Mammogram, right breast, medio-lateral oblique view. 49 y/o patient.
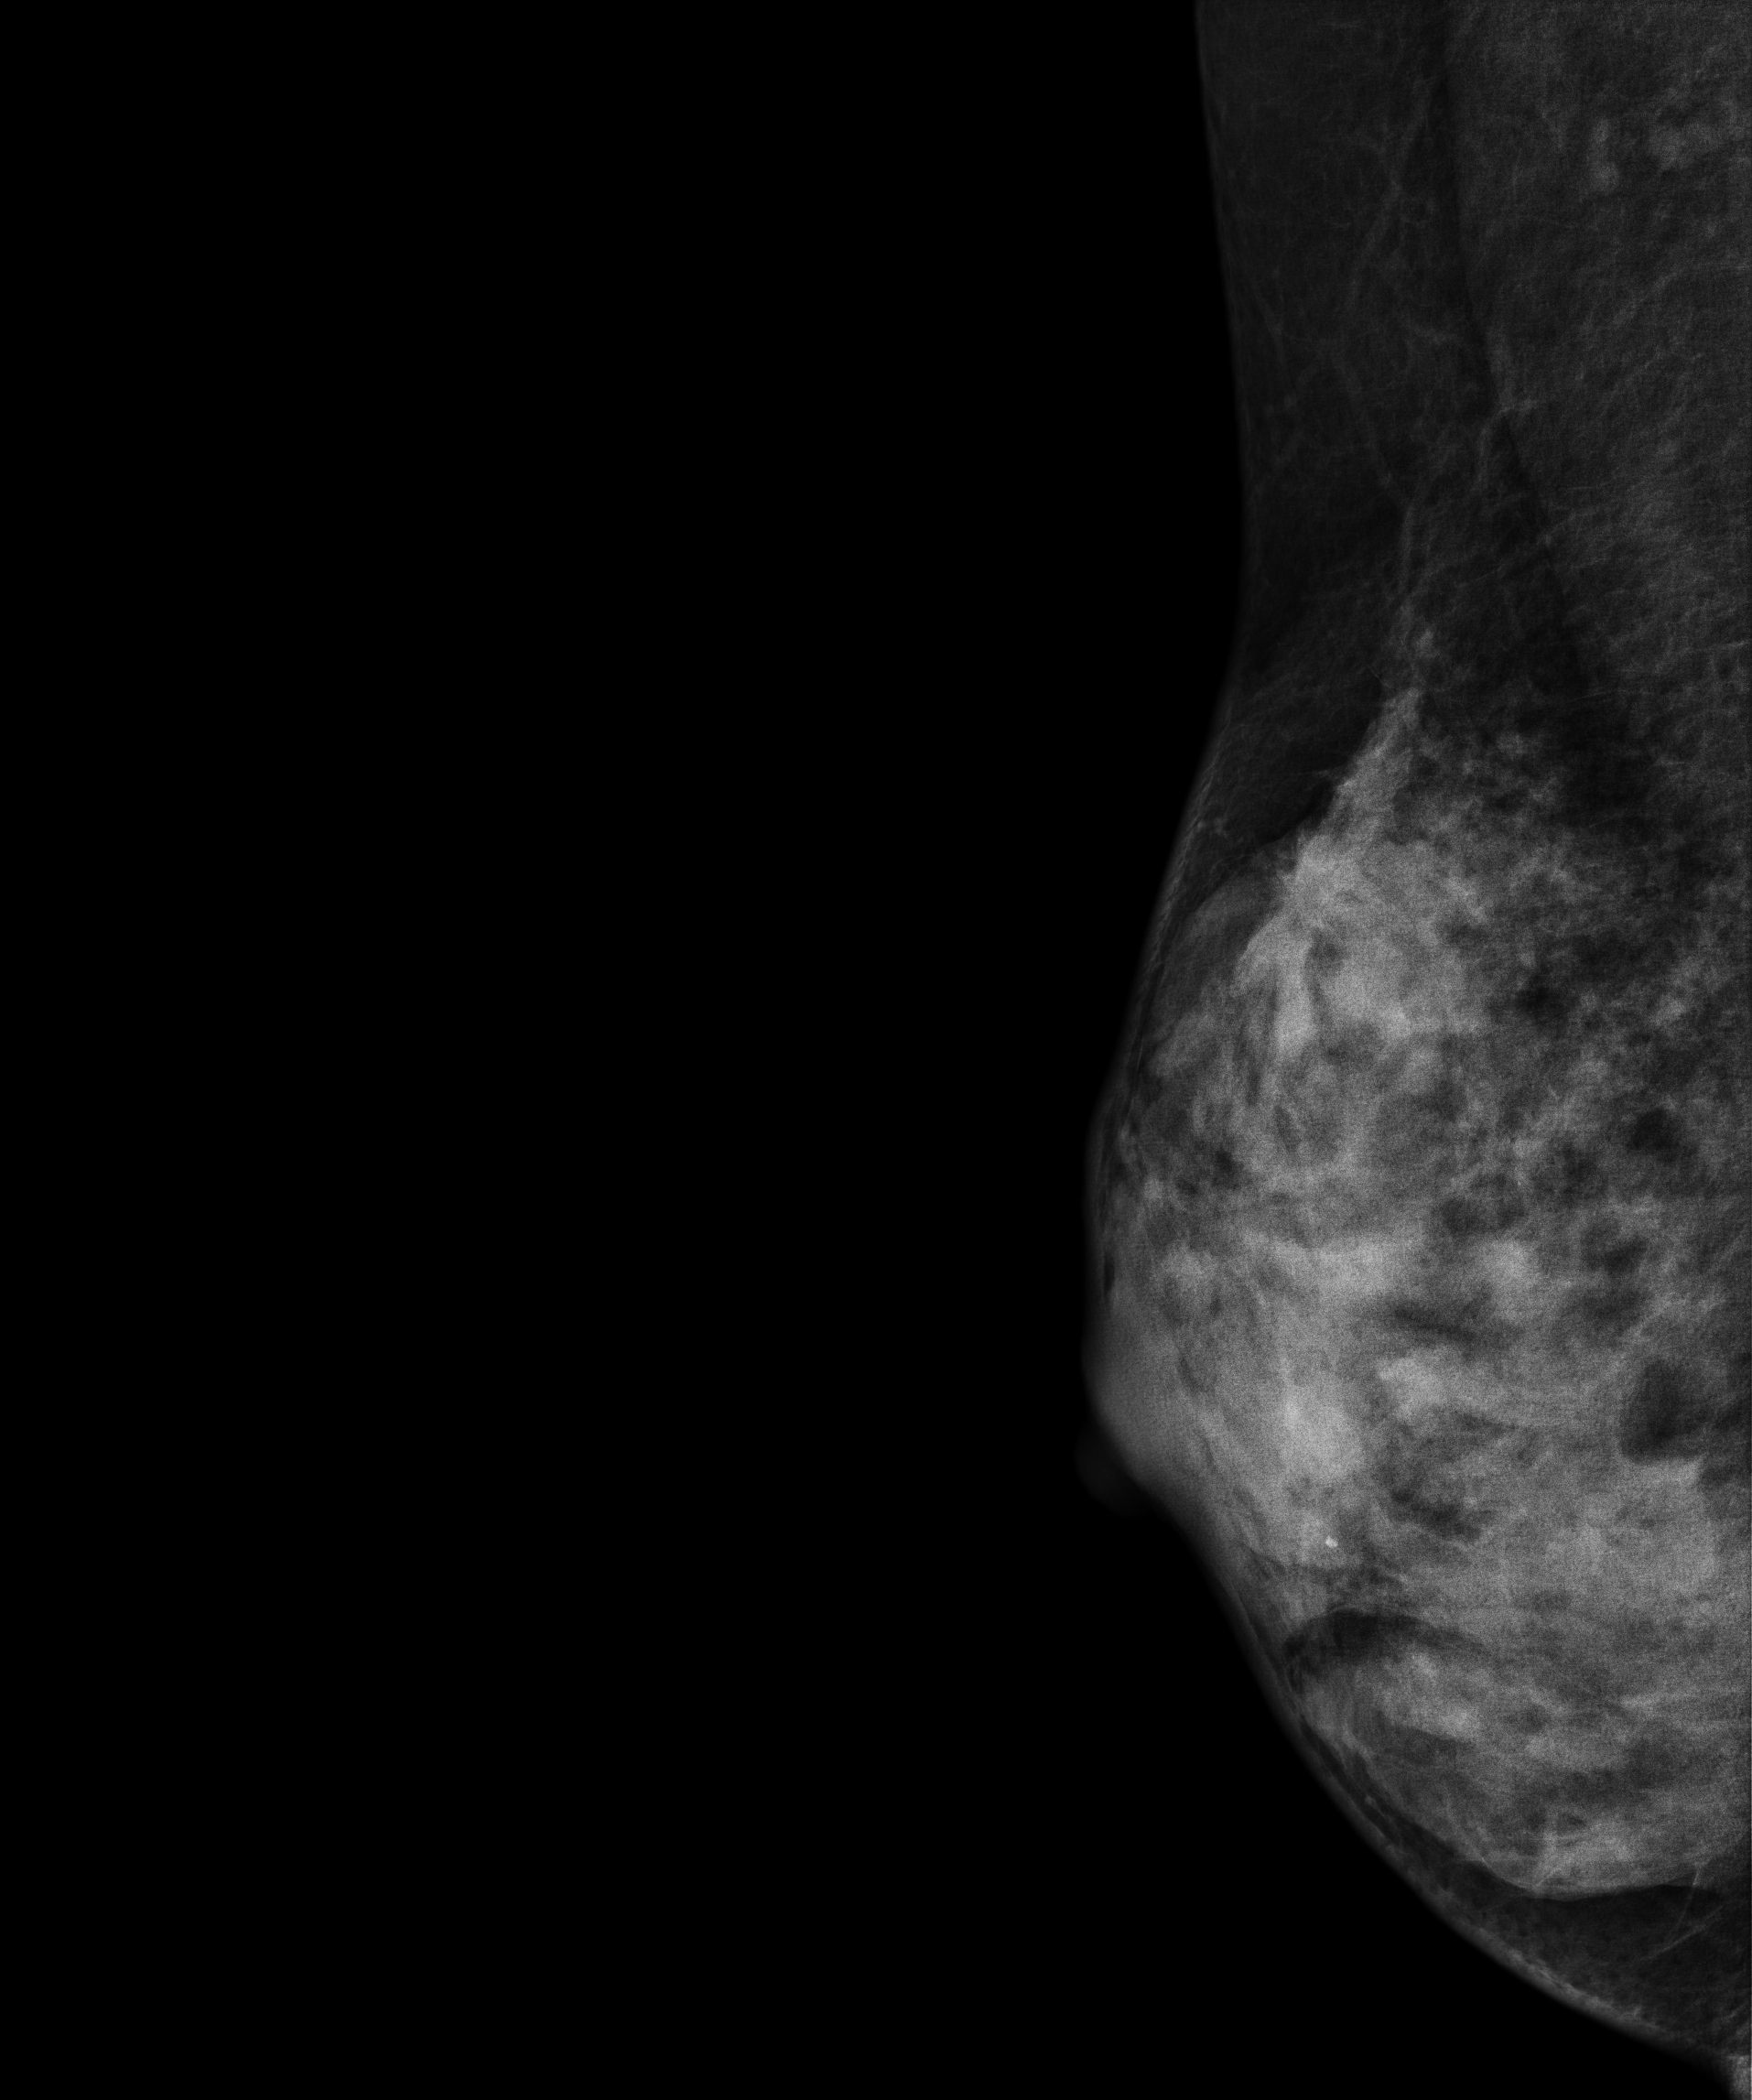
This breast has a mass, histologically confirmed malignant.